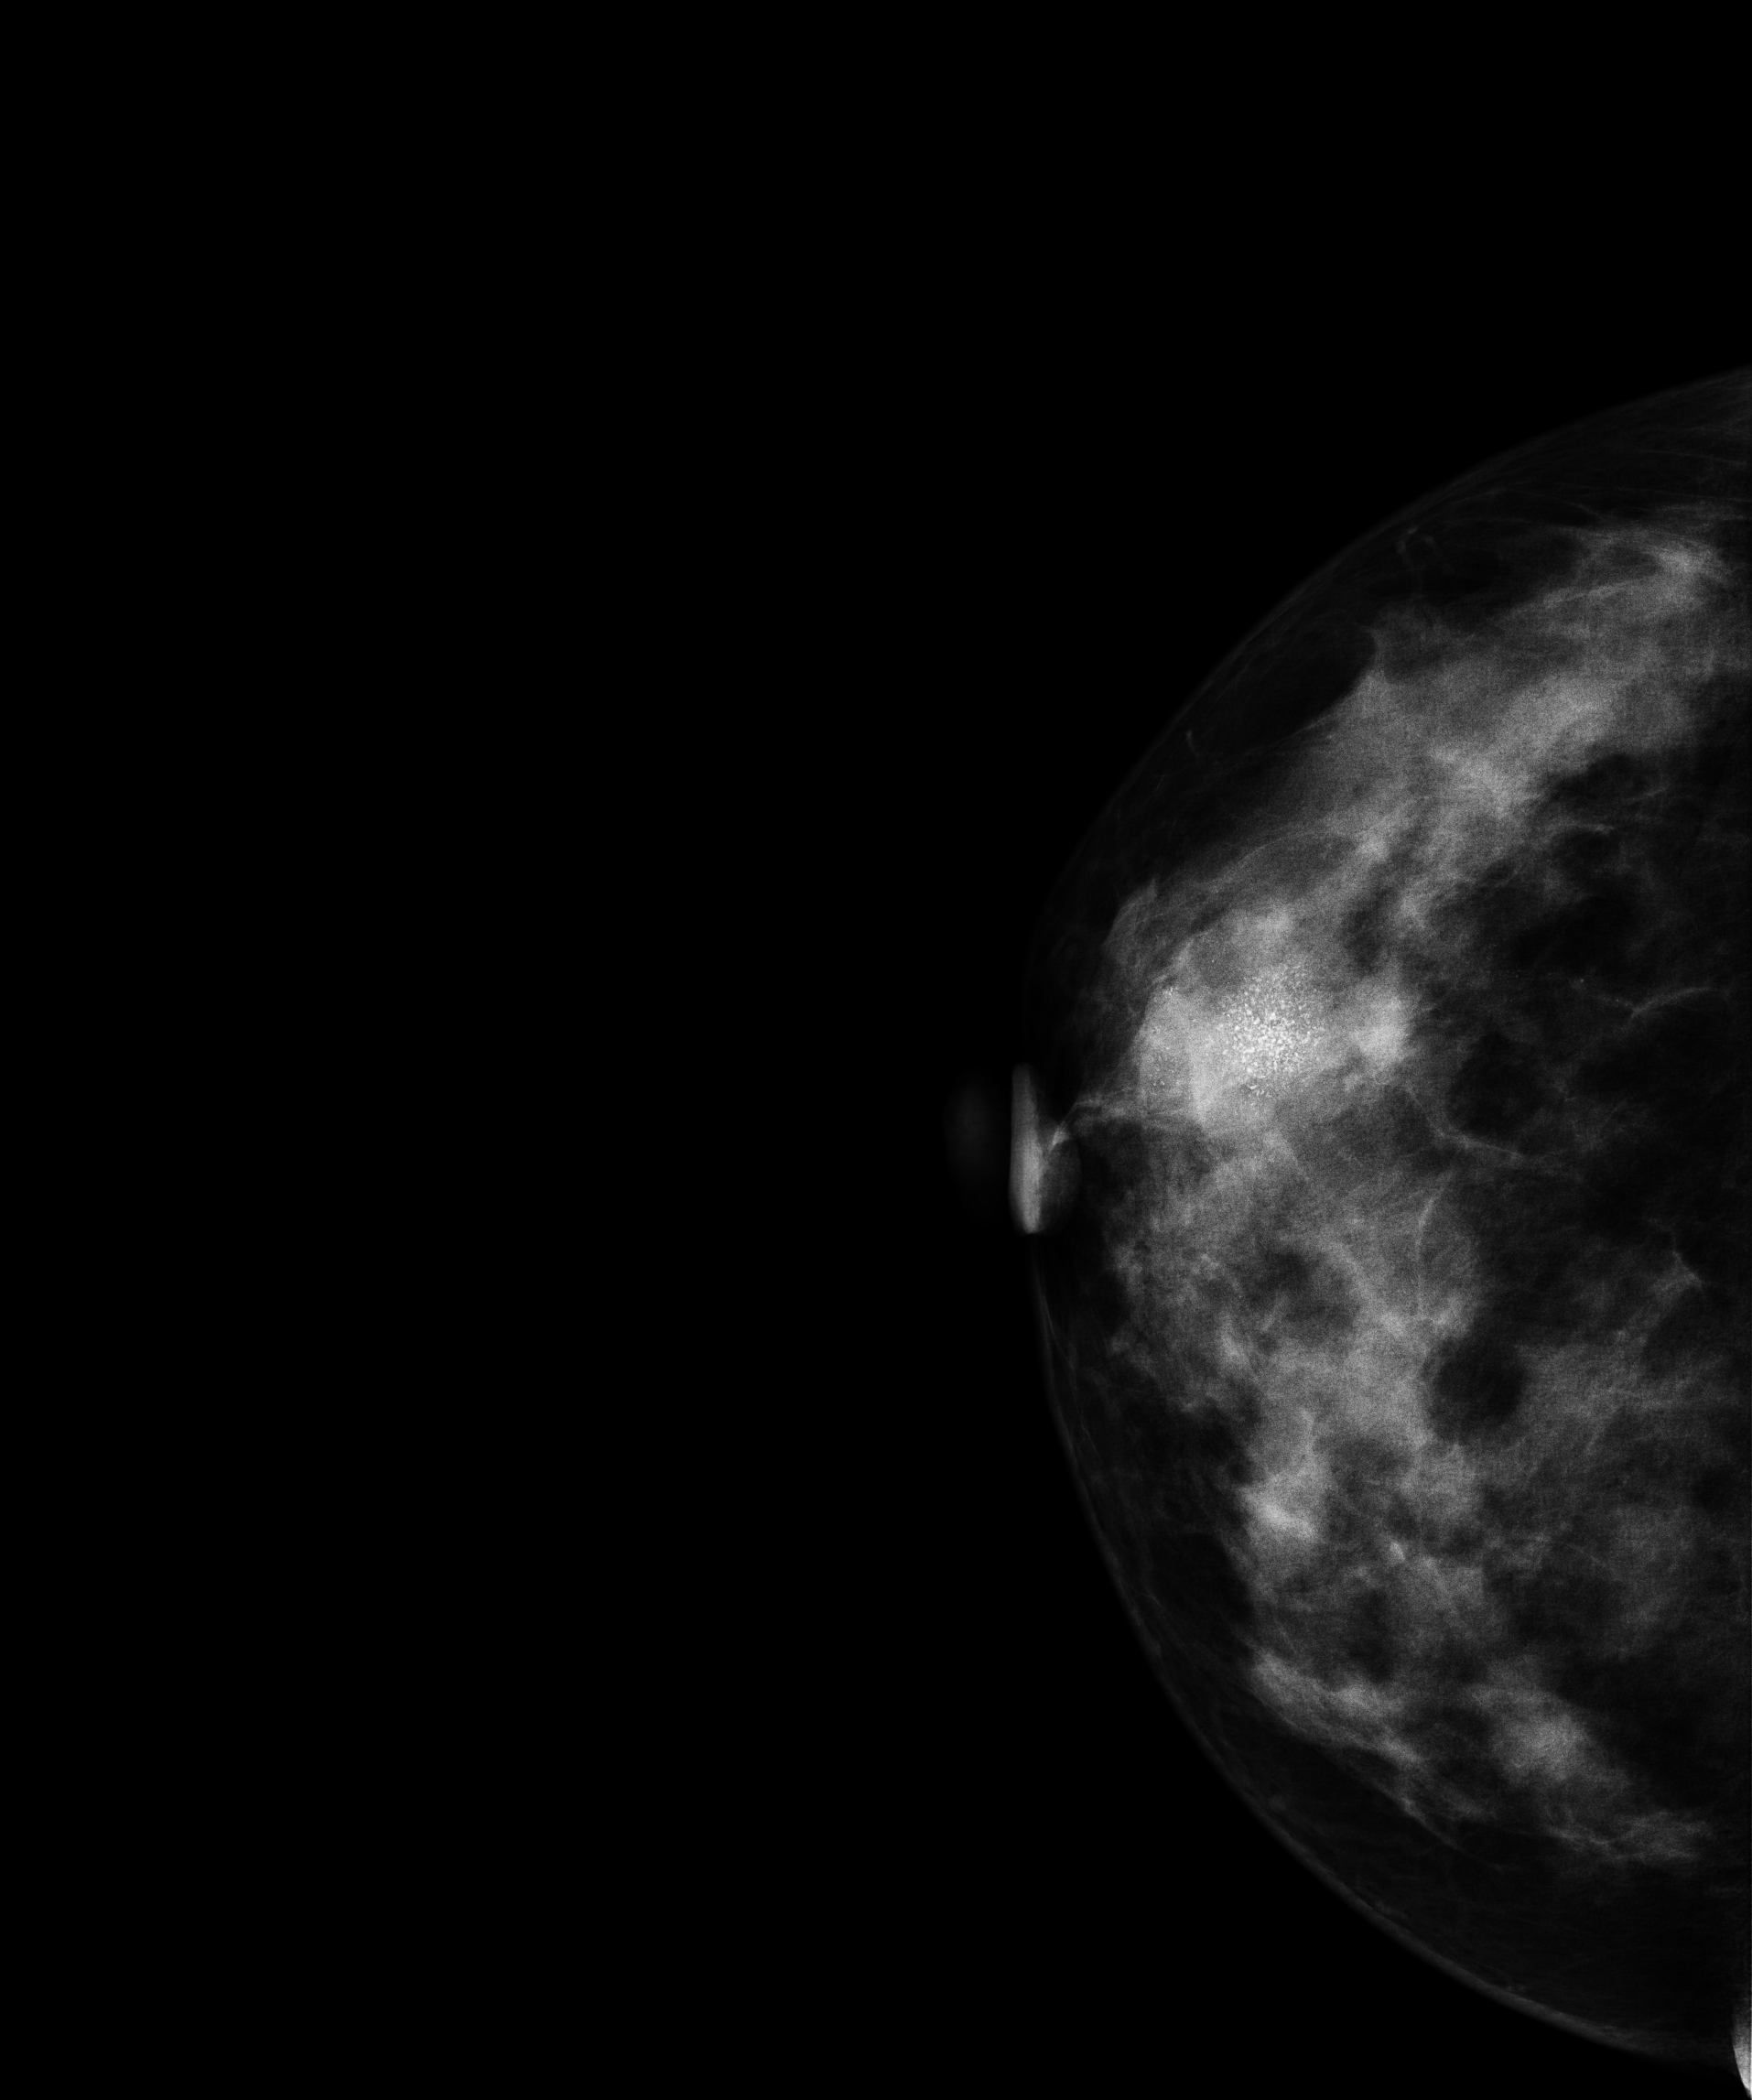
Cranio-caudal mammogram of the right breast. 41 y/o patient.
This breast has a mass and calcifications, biopsy-confirmed malignant.